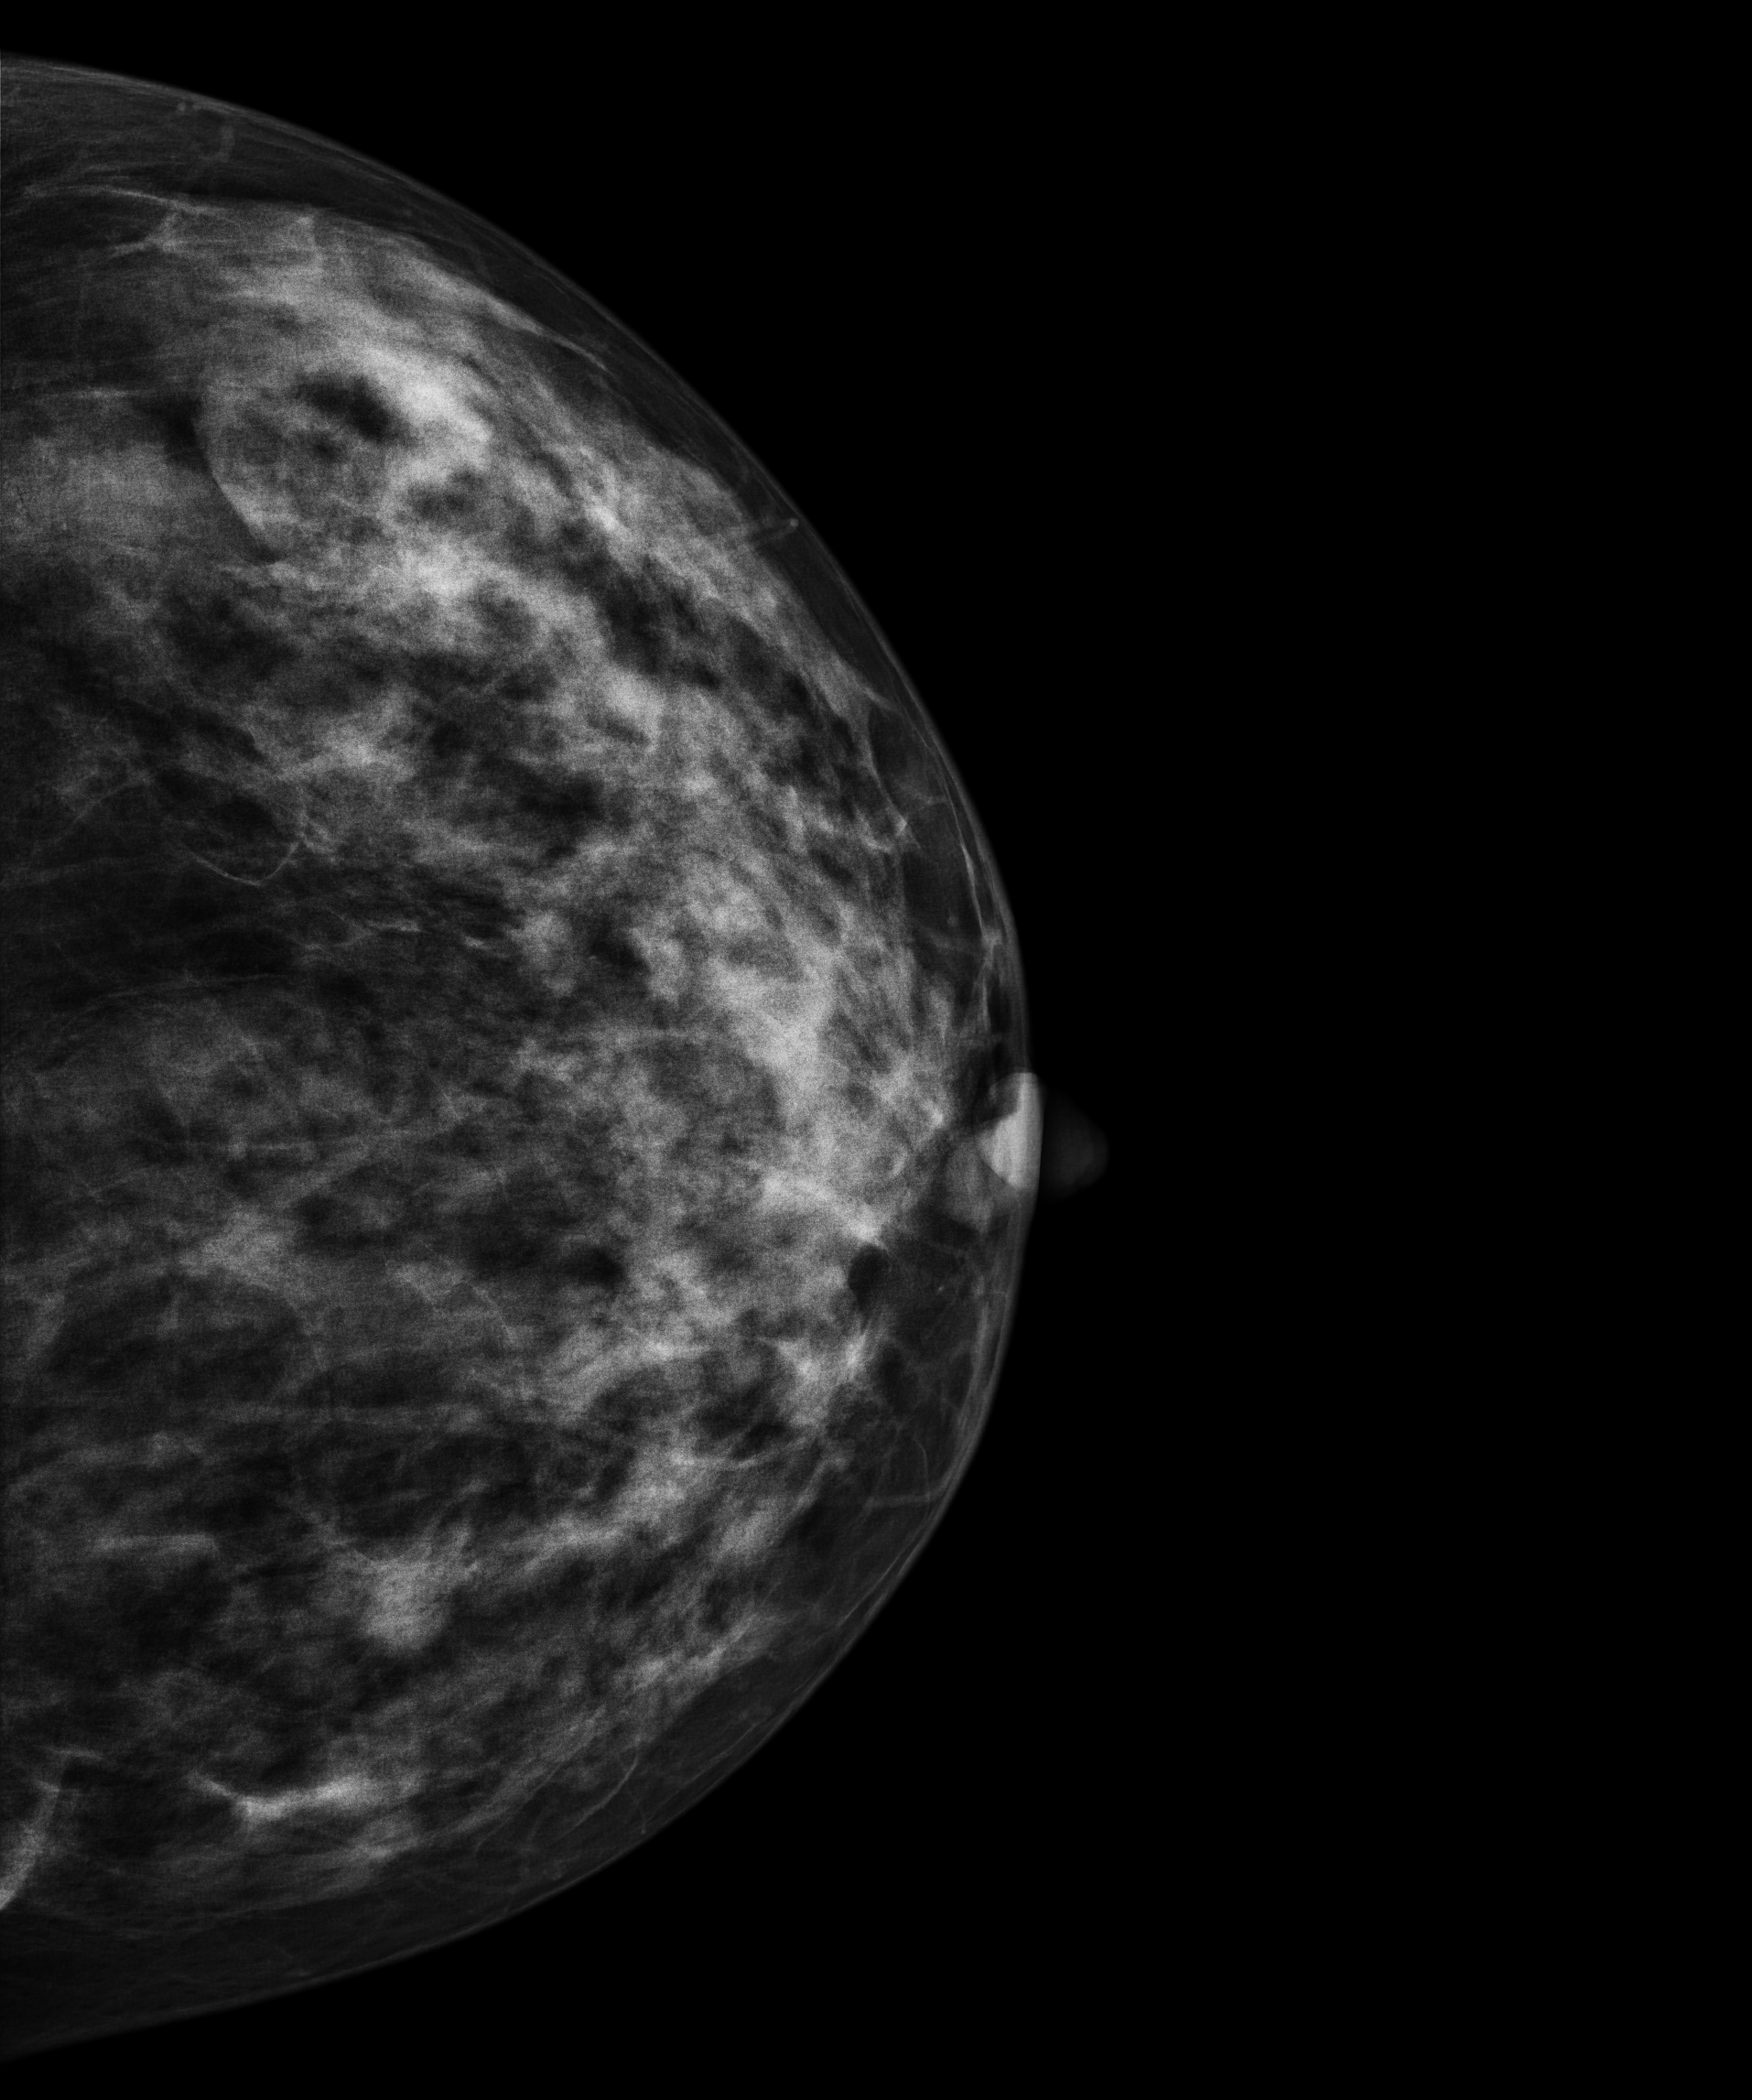
CC mammogram of the left breast. 42-year-old patient.
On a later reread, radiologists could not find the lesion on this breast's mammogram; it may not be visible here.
This breast has a mass, biopsy-proven benign.